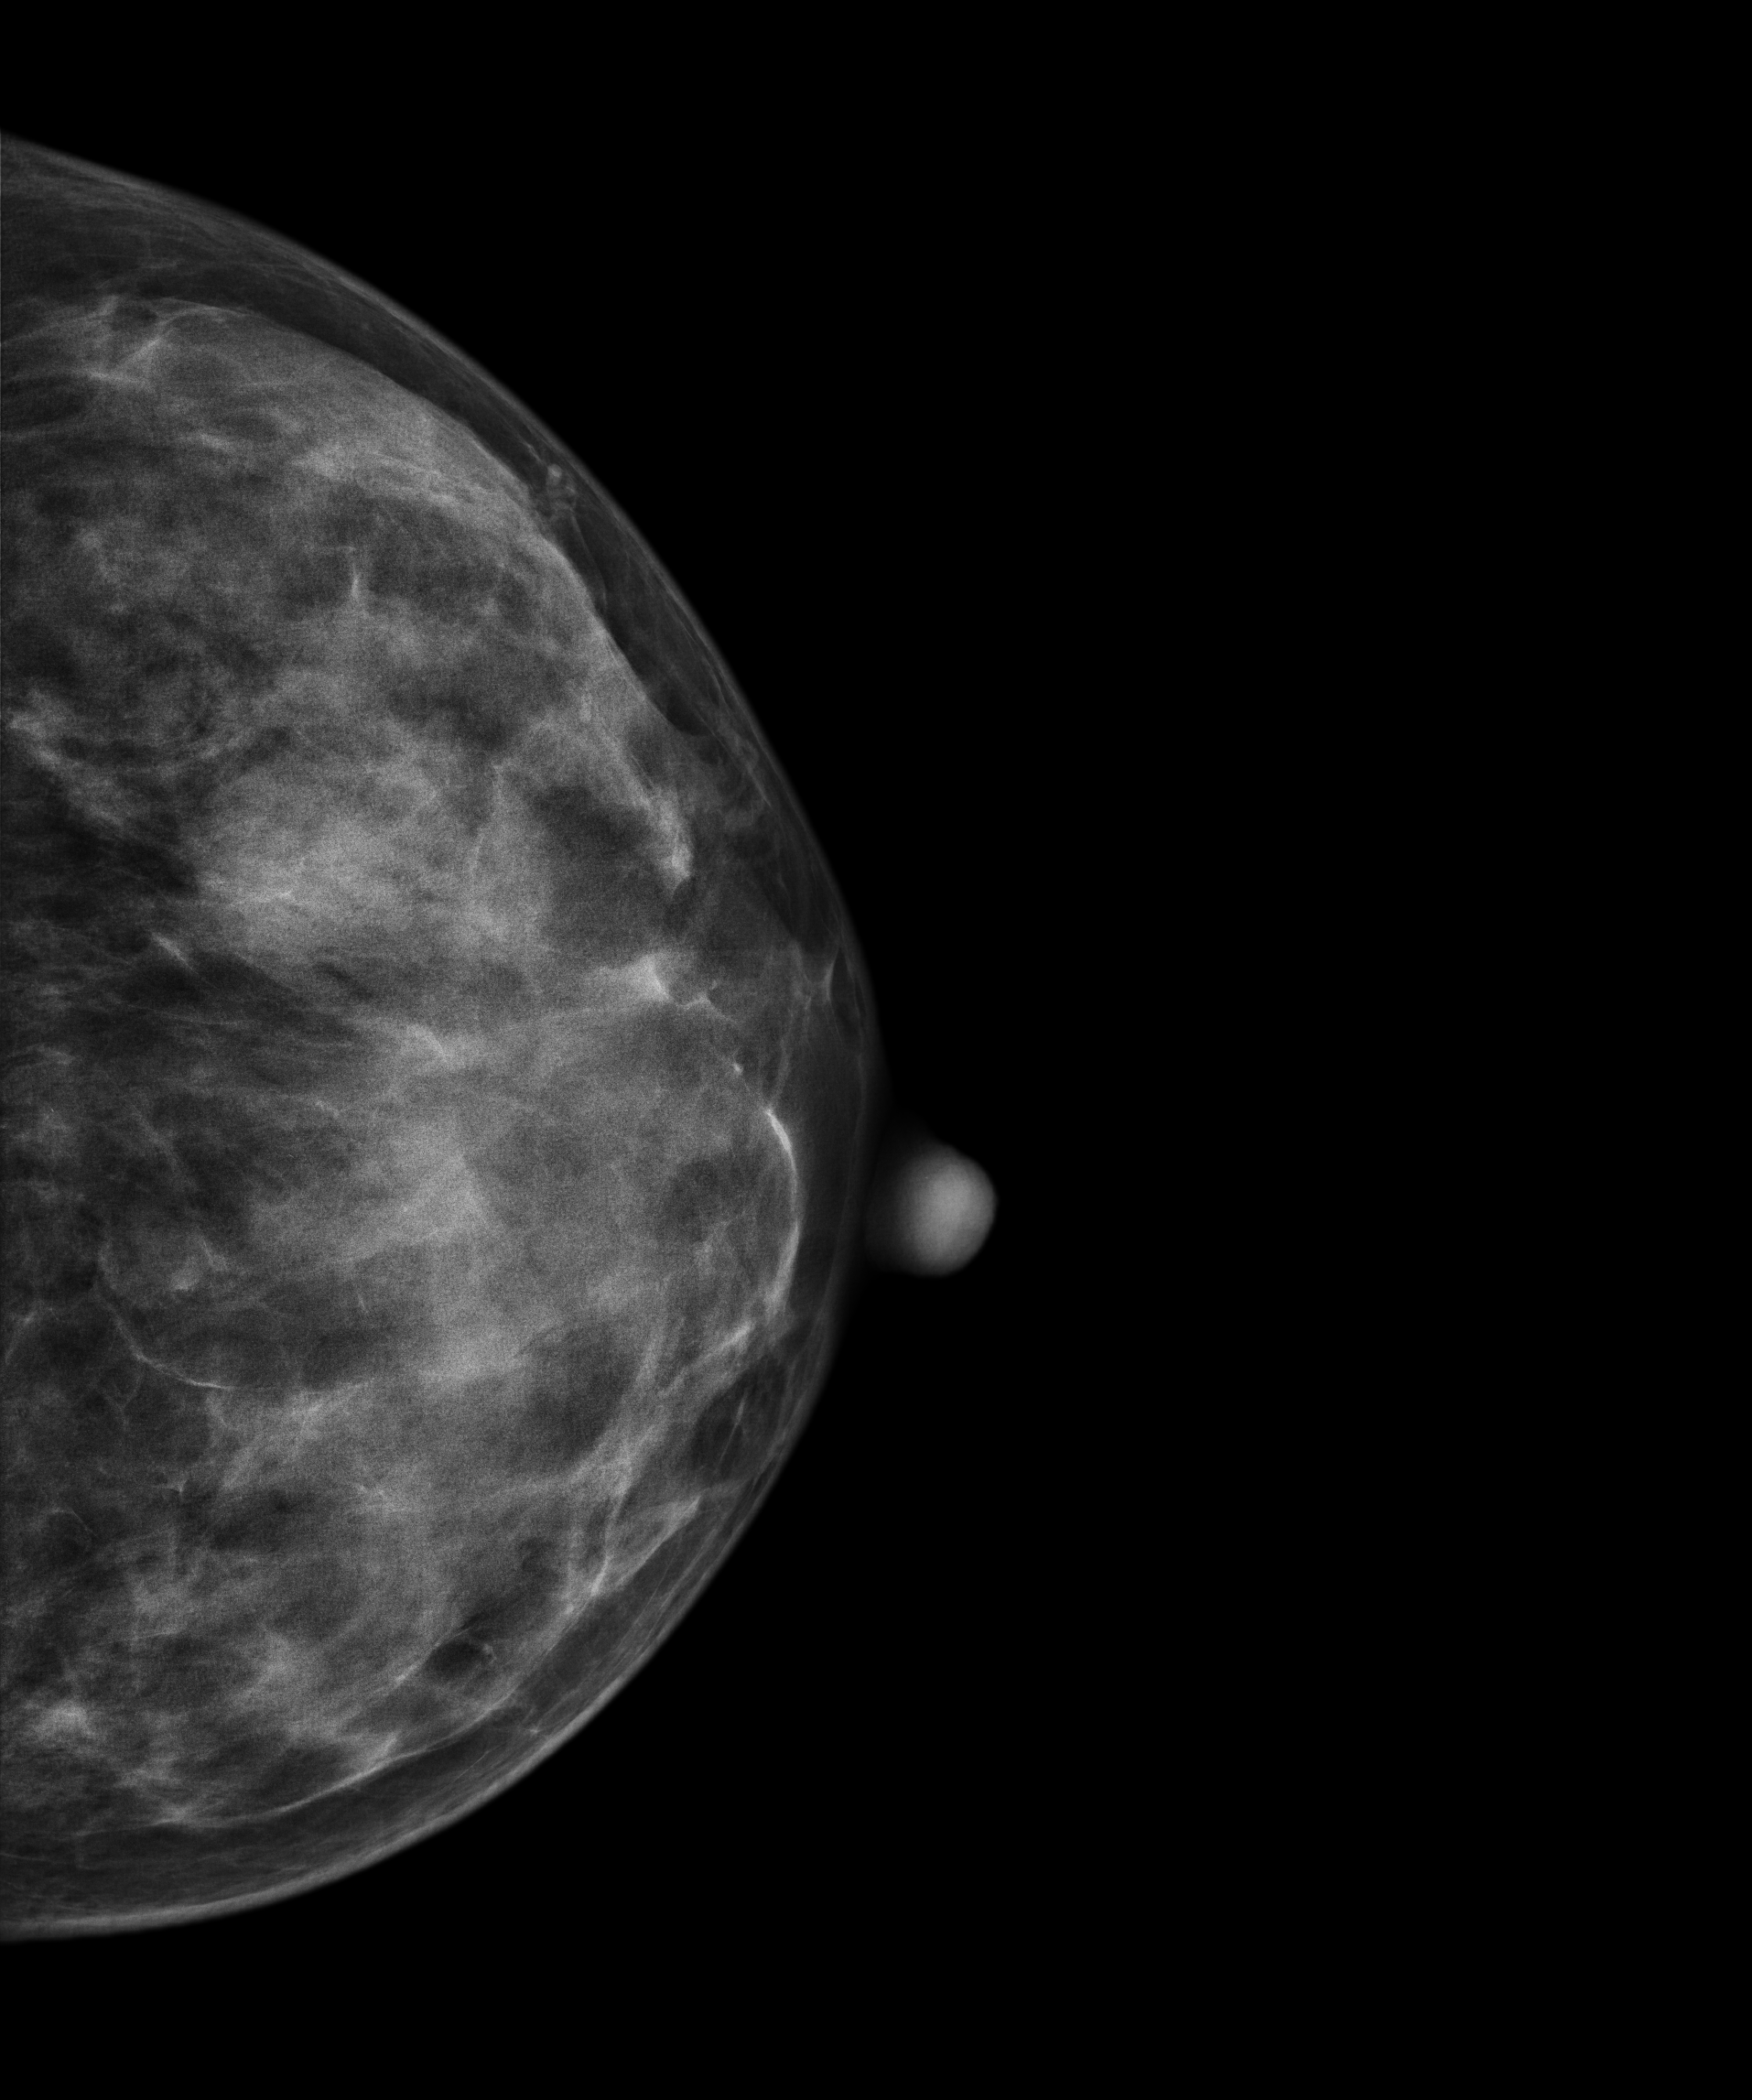
Digital mammography. Left breast, cranio-caudal projection. 51 y/o patient.
This breast has a mass, histologically confirmed benign.